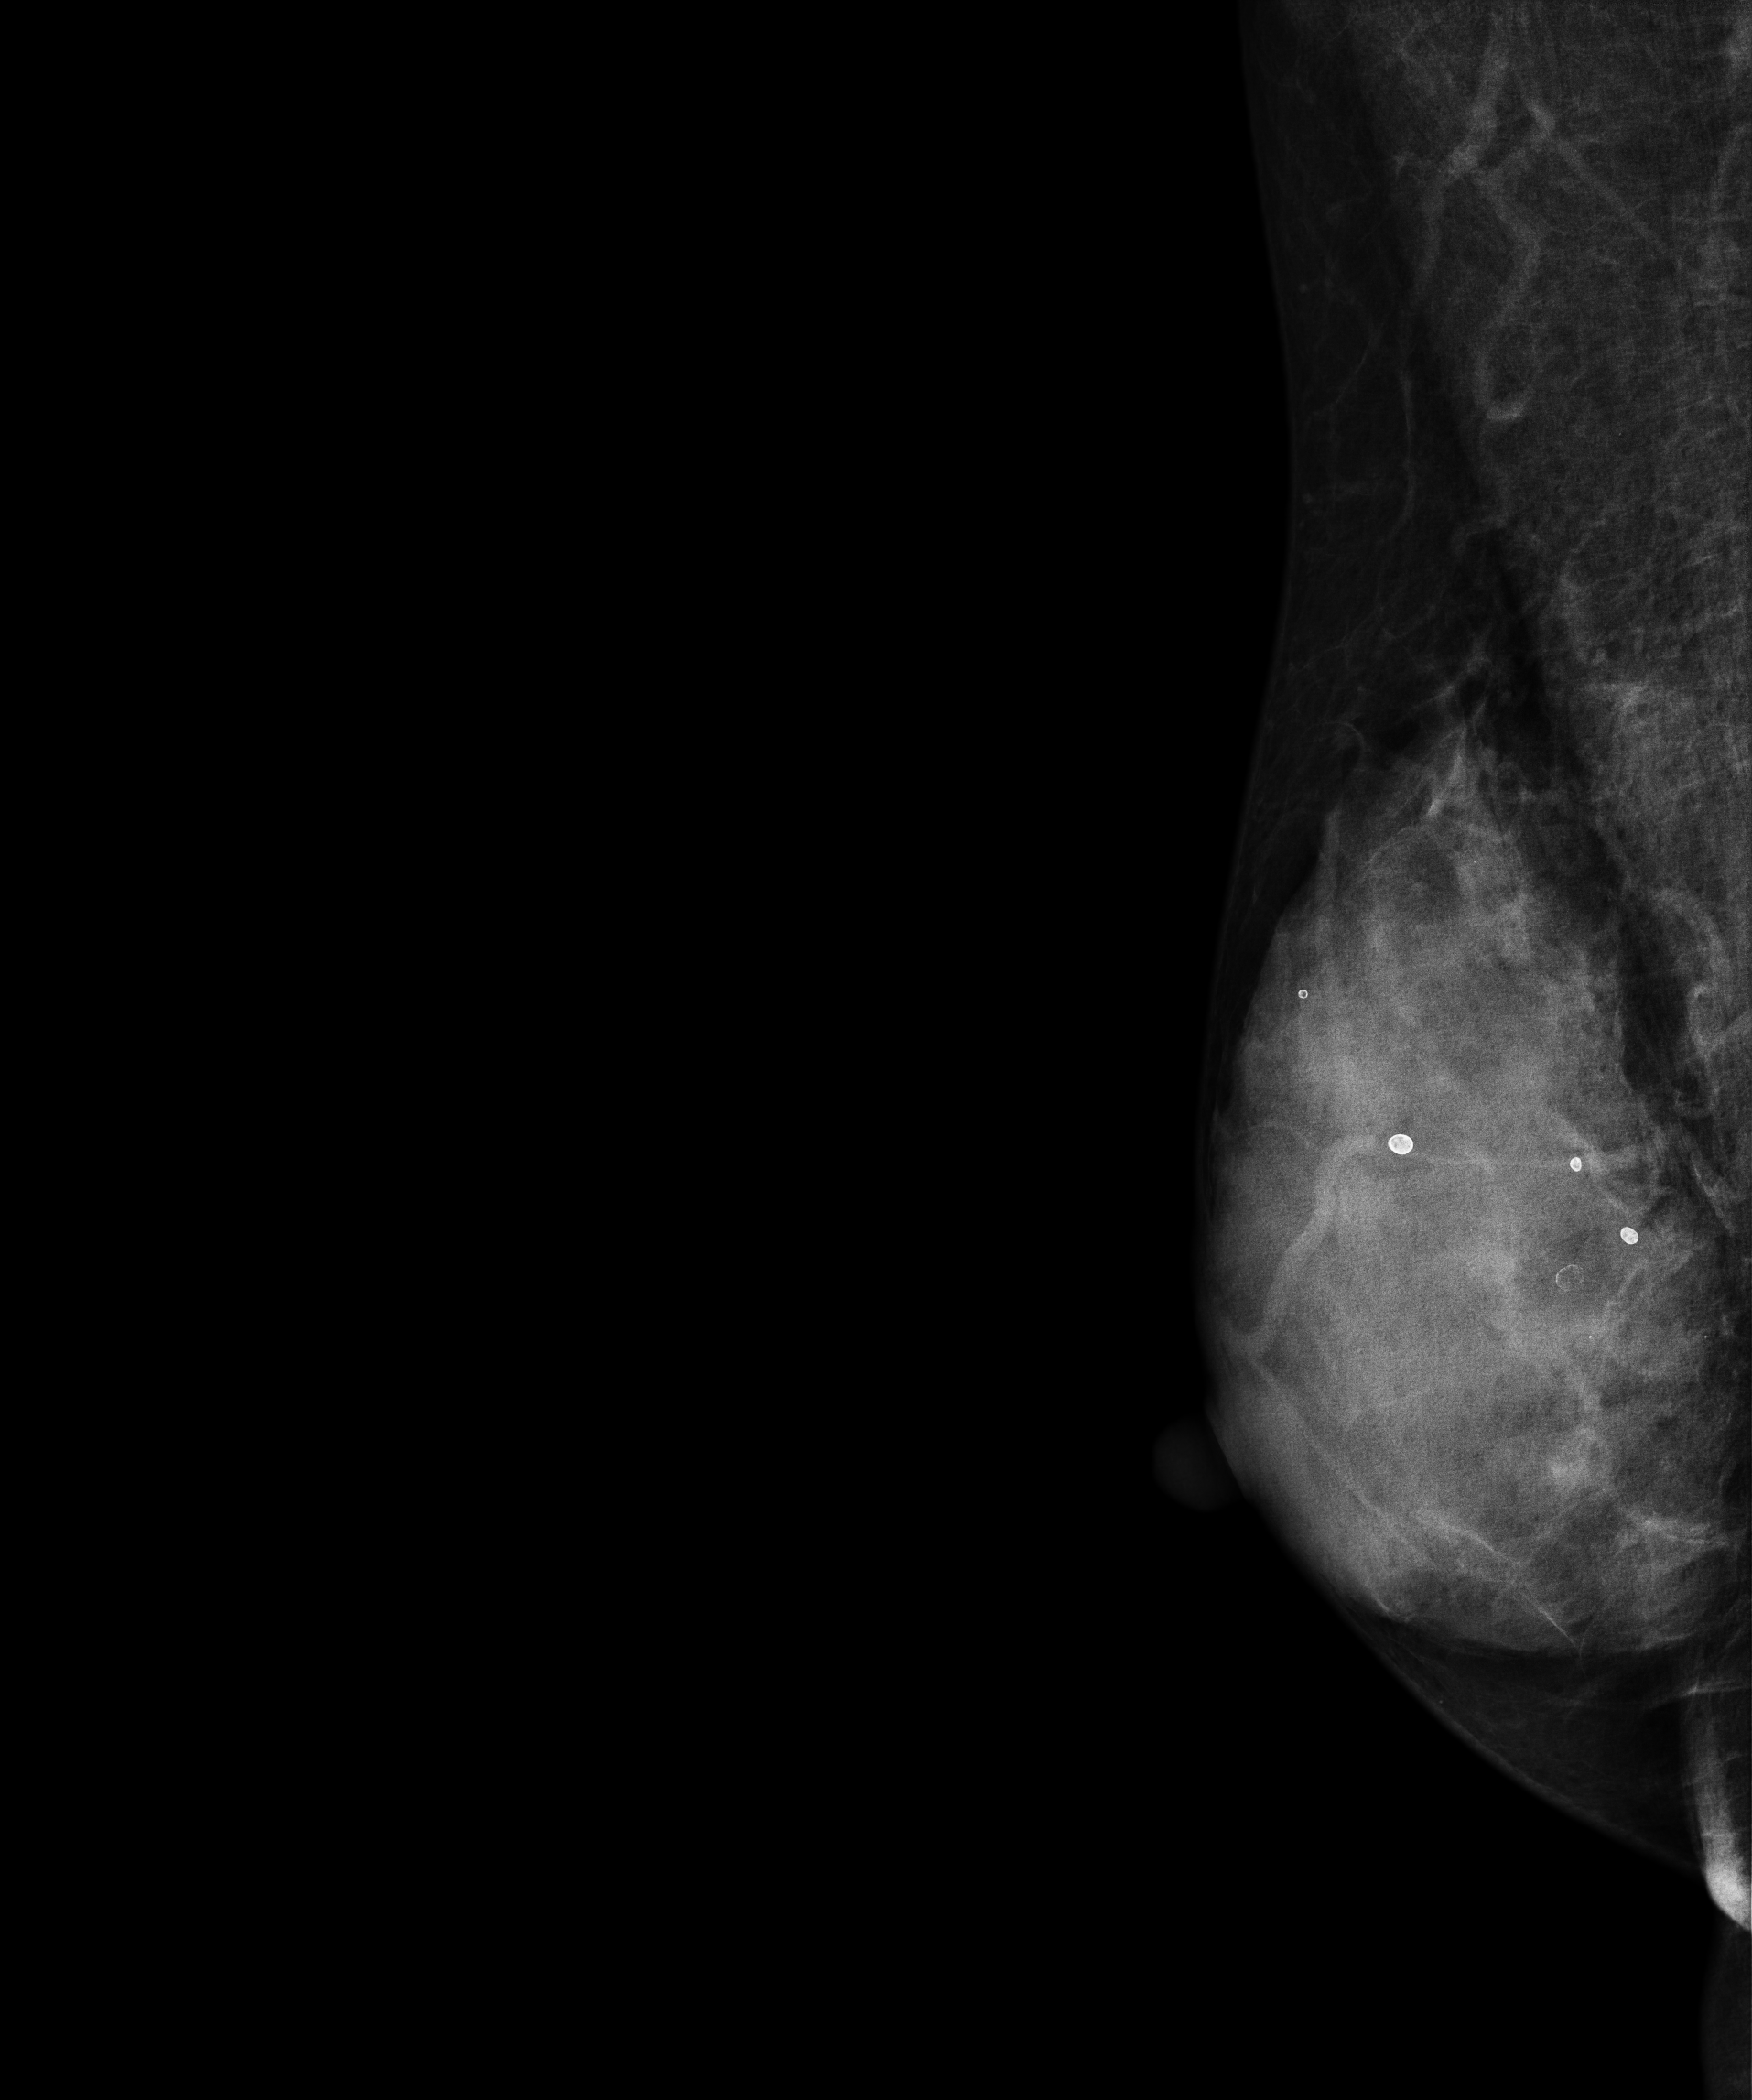
Digital mammography. Right breast, MLO projection. Patient age 56.
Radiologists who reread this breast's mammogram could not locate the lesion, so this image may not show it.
This breast has calcifications, pathology-confirmed malignant.